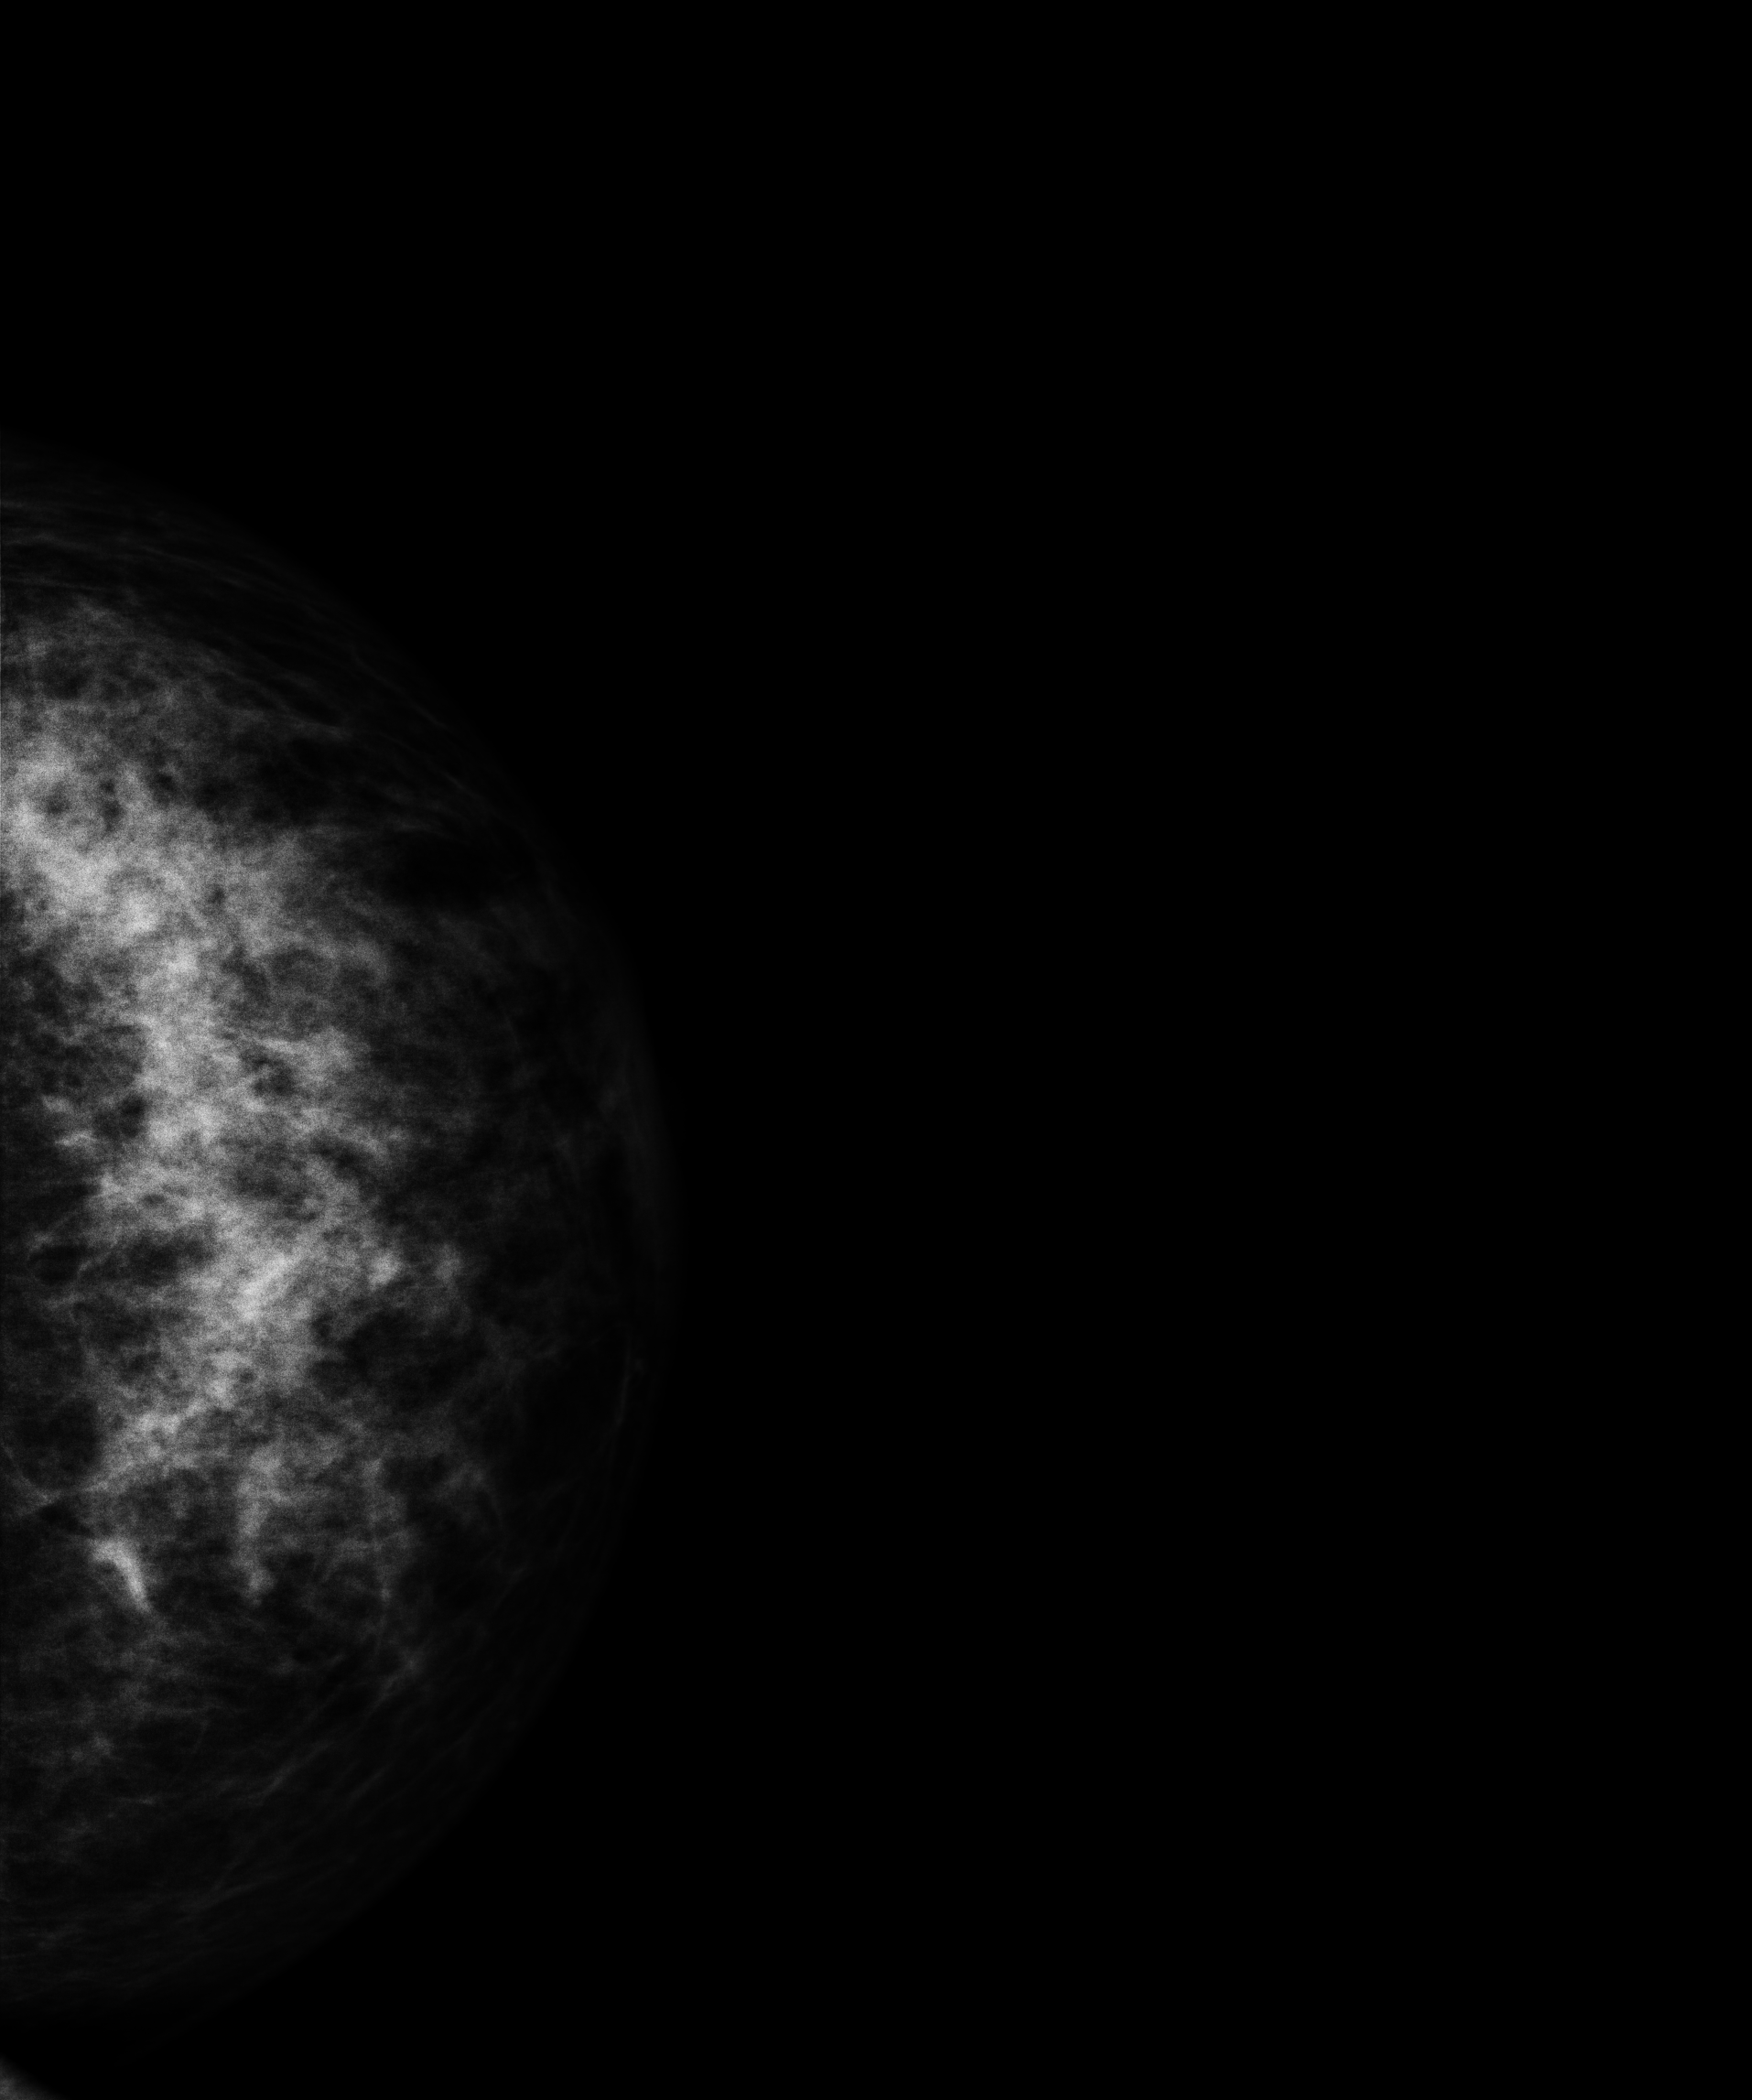
Mammogram, left breast, CC view. 46 y/o patient.
This breast has a mass, pathology-confirmed malignant. Molecular subtype: luminal A.